Mammogram — right medio-lateral oblique. 47-year-old patient.
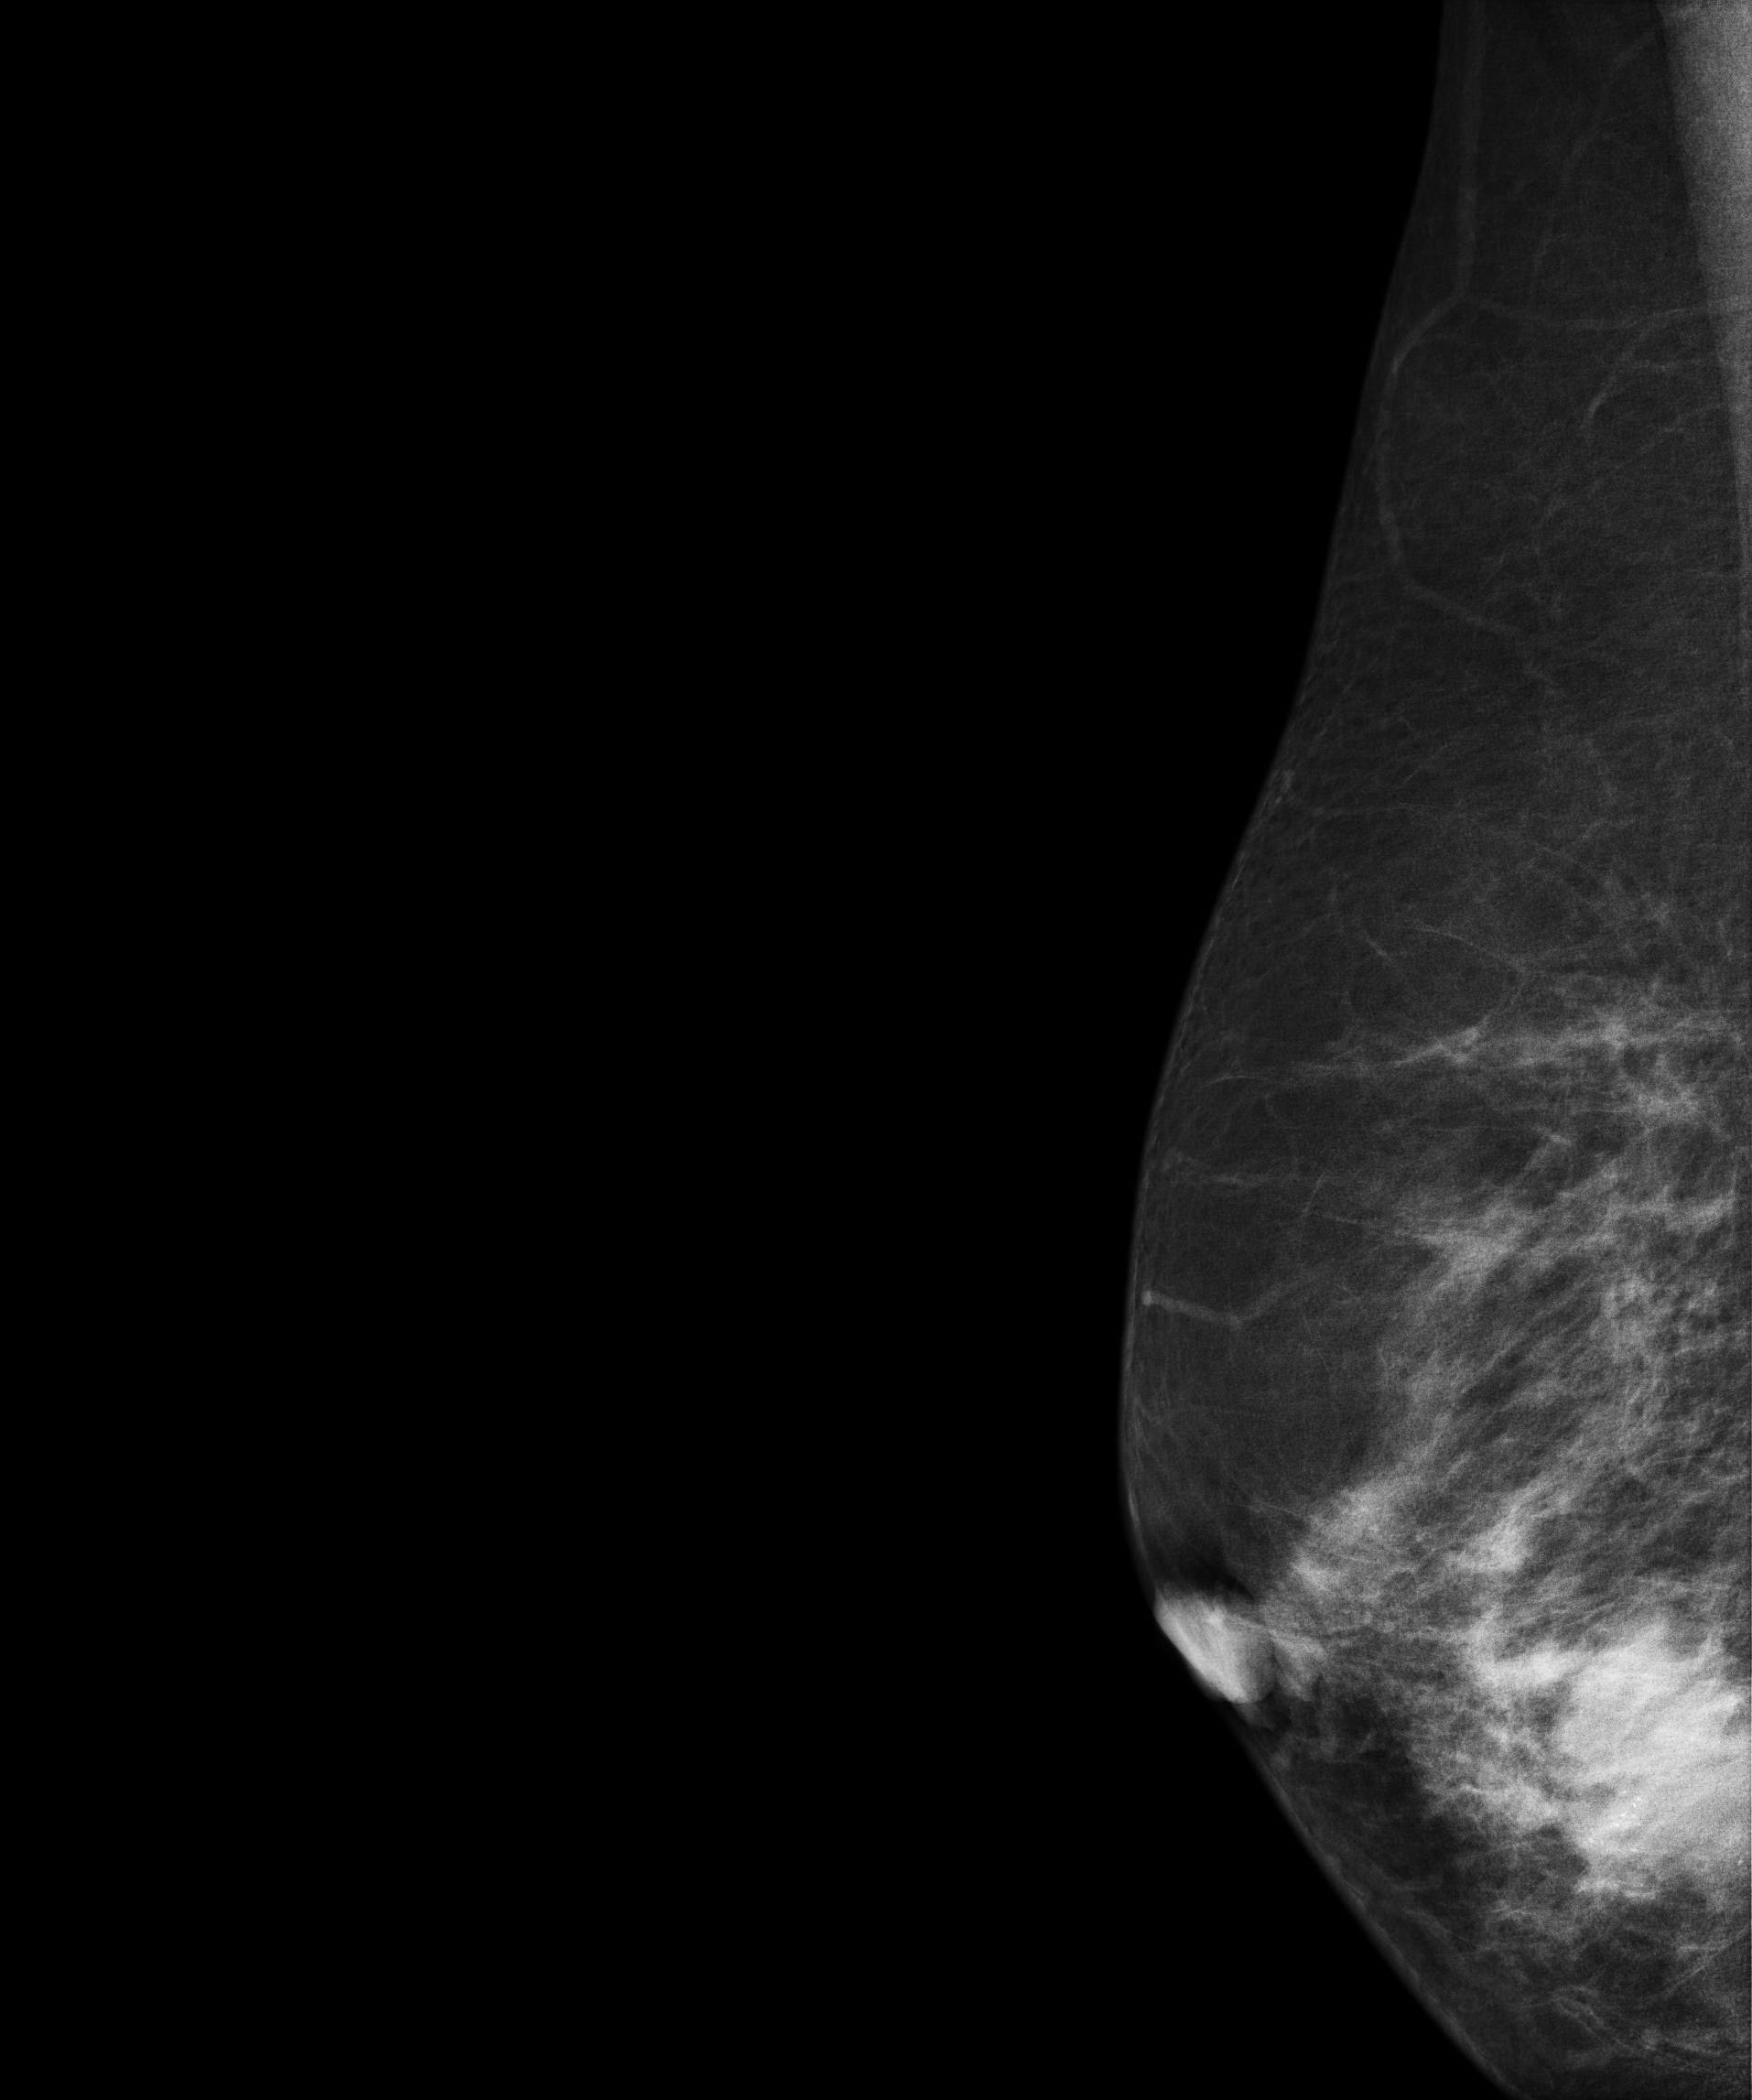
This breast has a mass and calcifications, pathology-confirmed malignant. Molecular subtype: HER2-enriched.